Right-breast mammogram, medio-lateral oblique. 40-year-old patient.
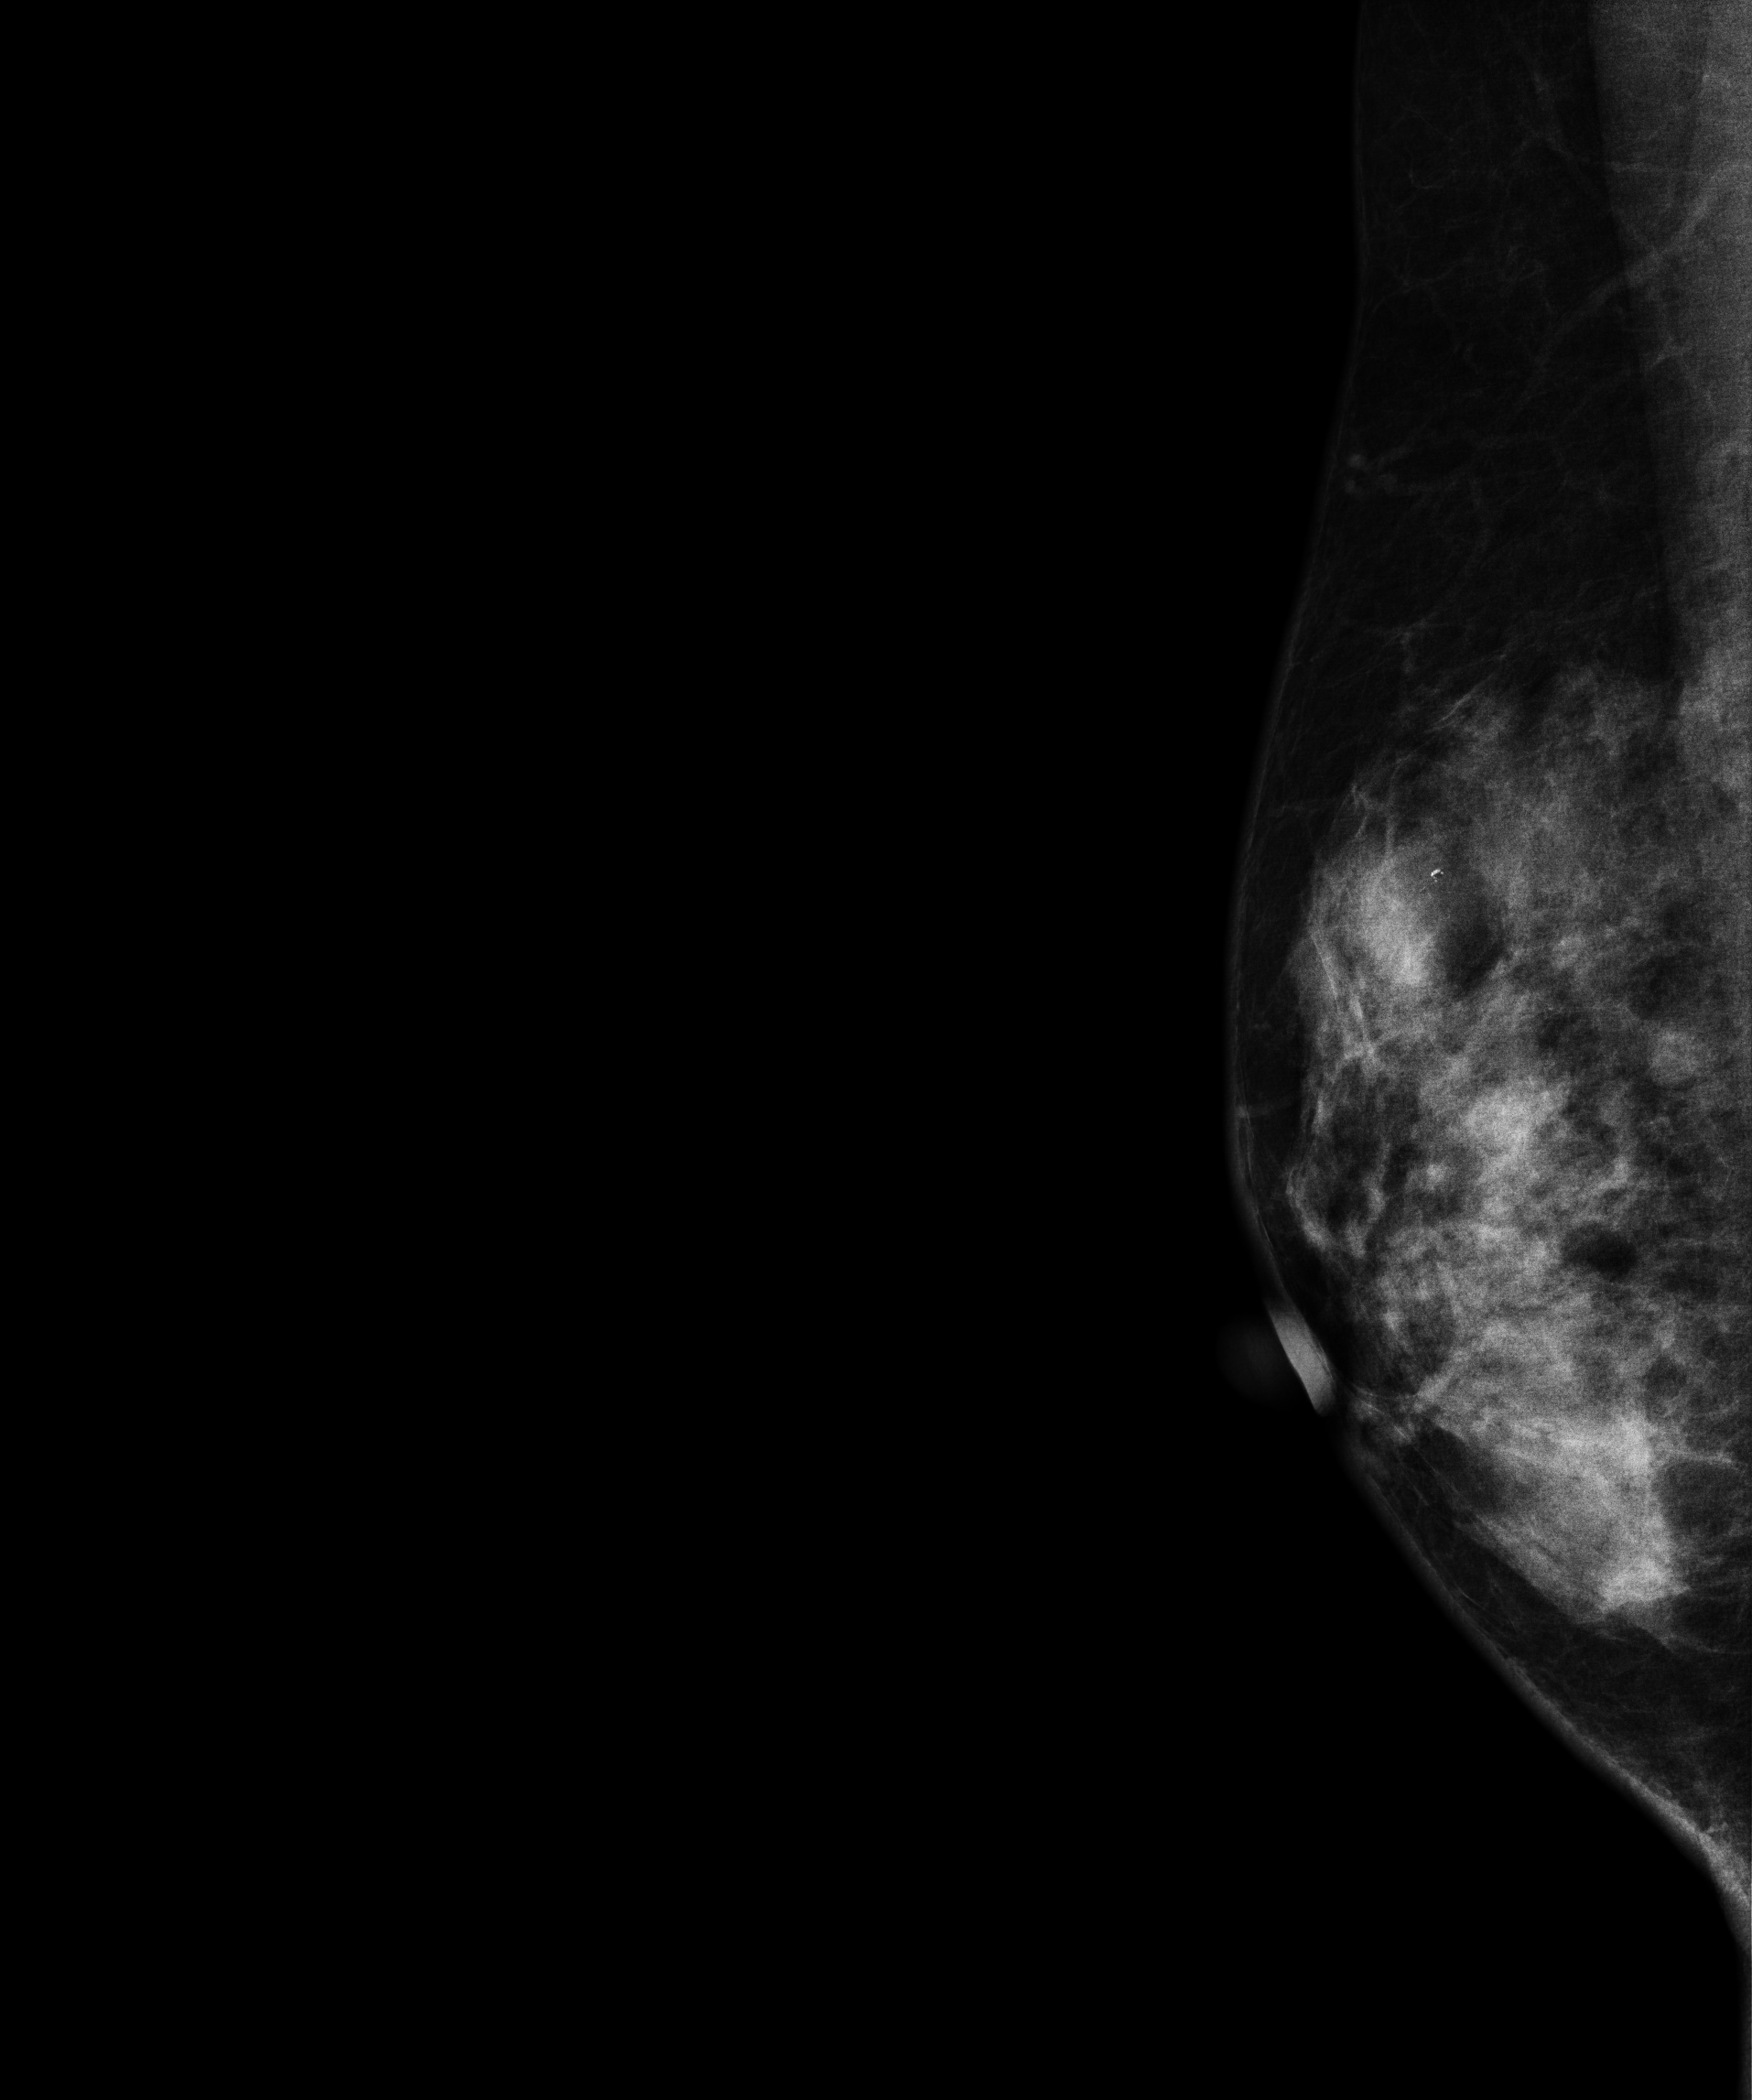
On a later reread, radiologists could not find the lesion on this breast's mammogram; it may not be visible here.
This breast has a mass and calcifications, pathology-confirmed benign.